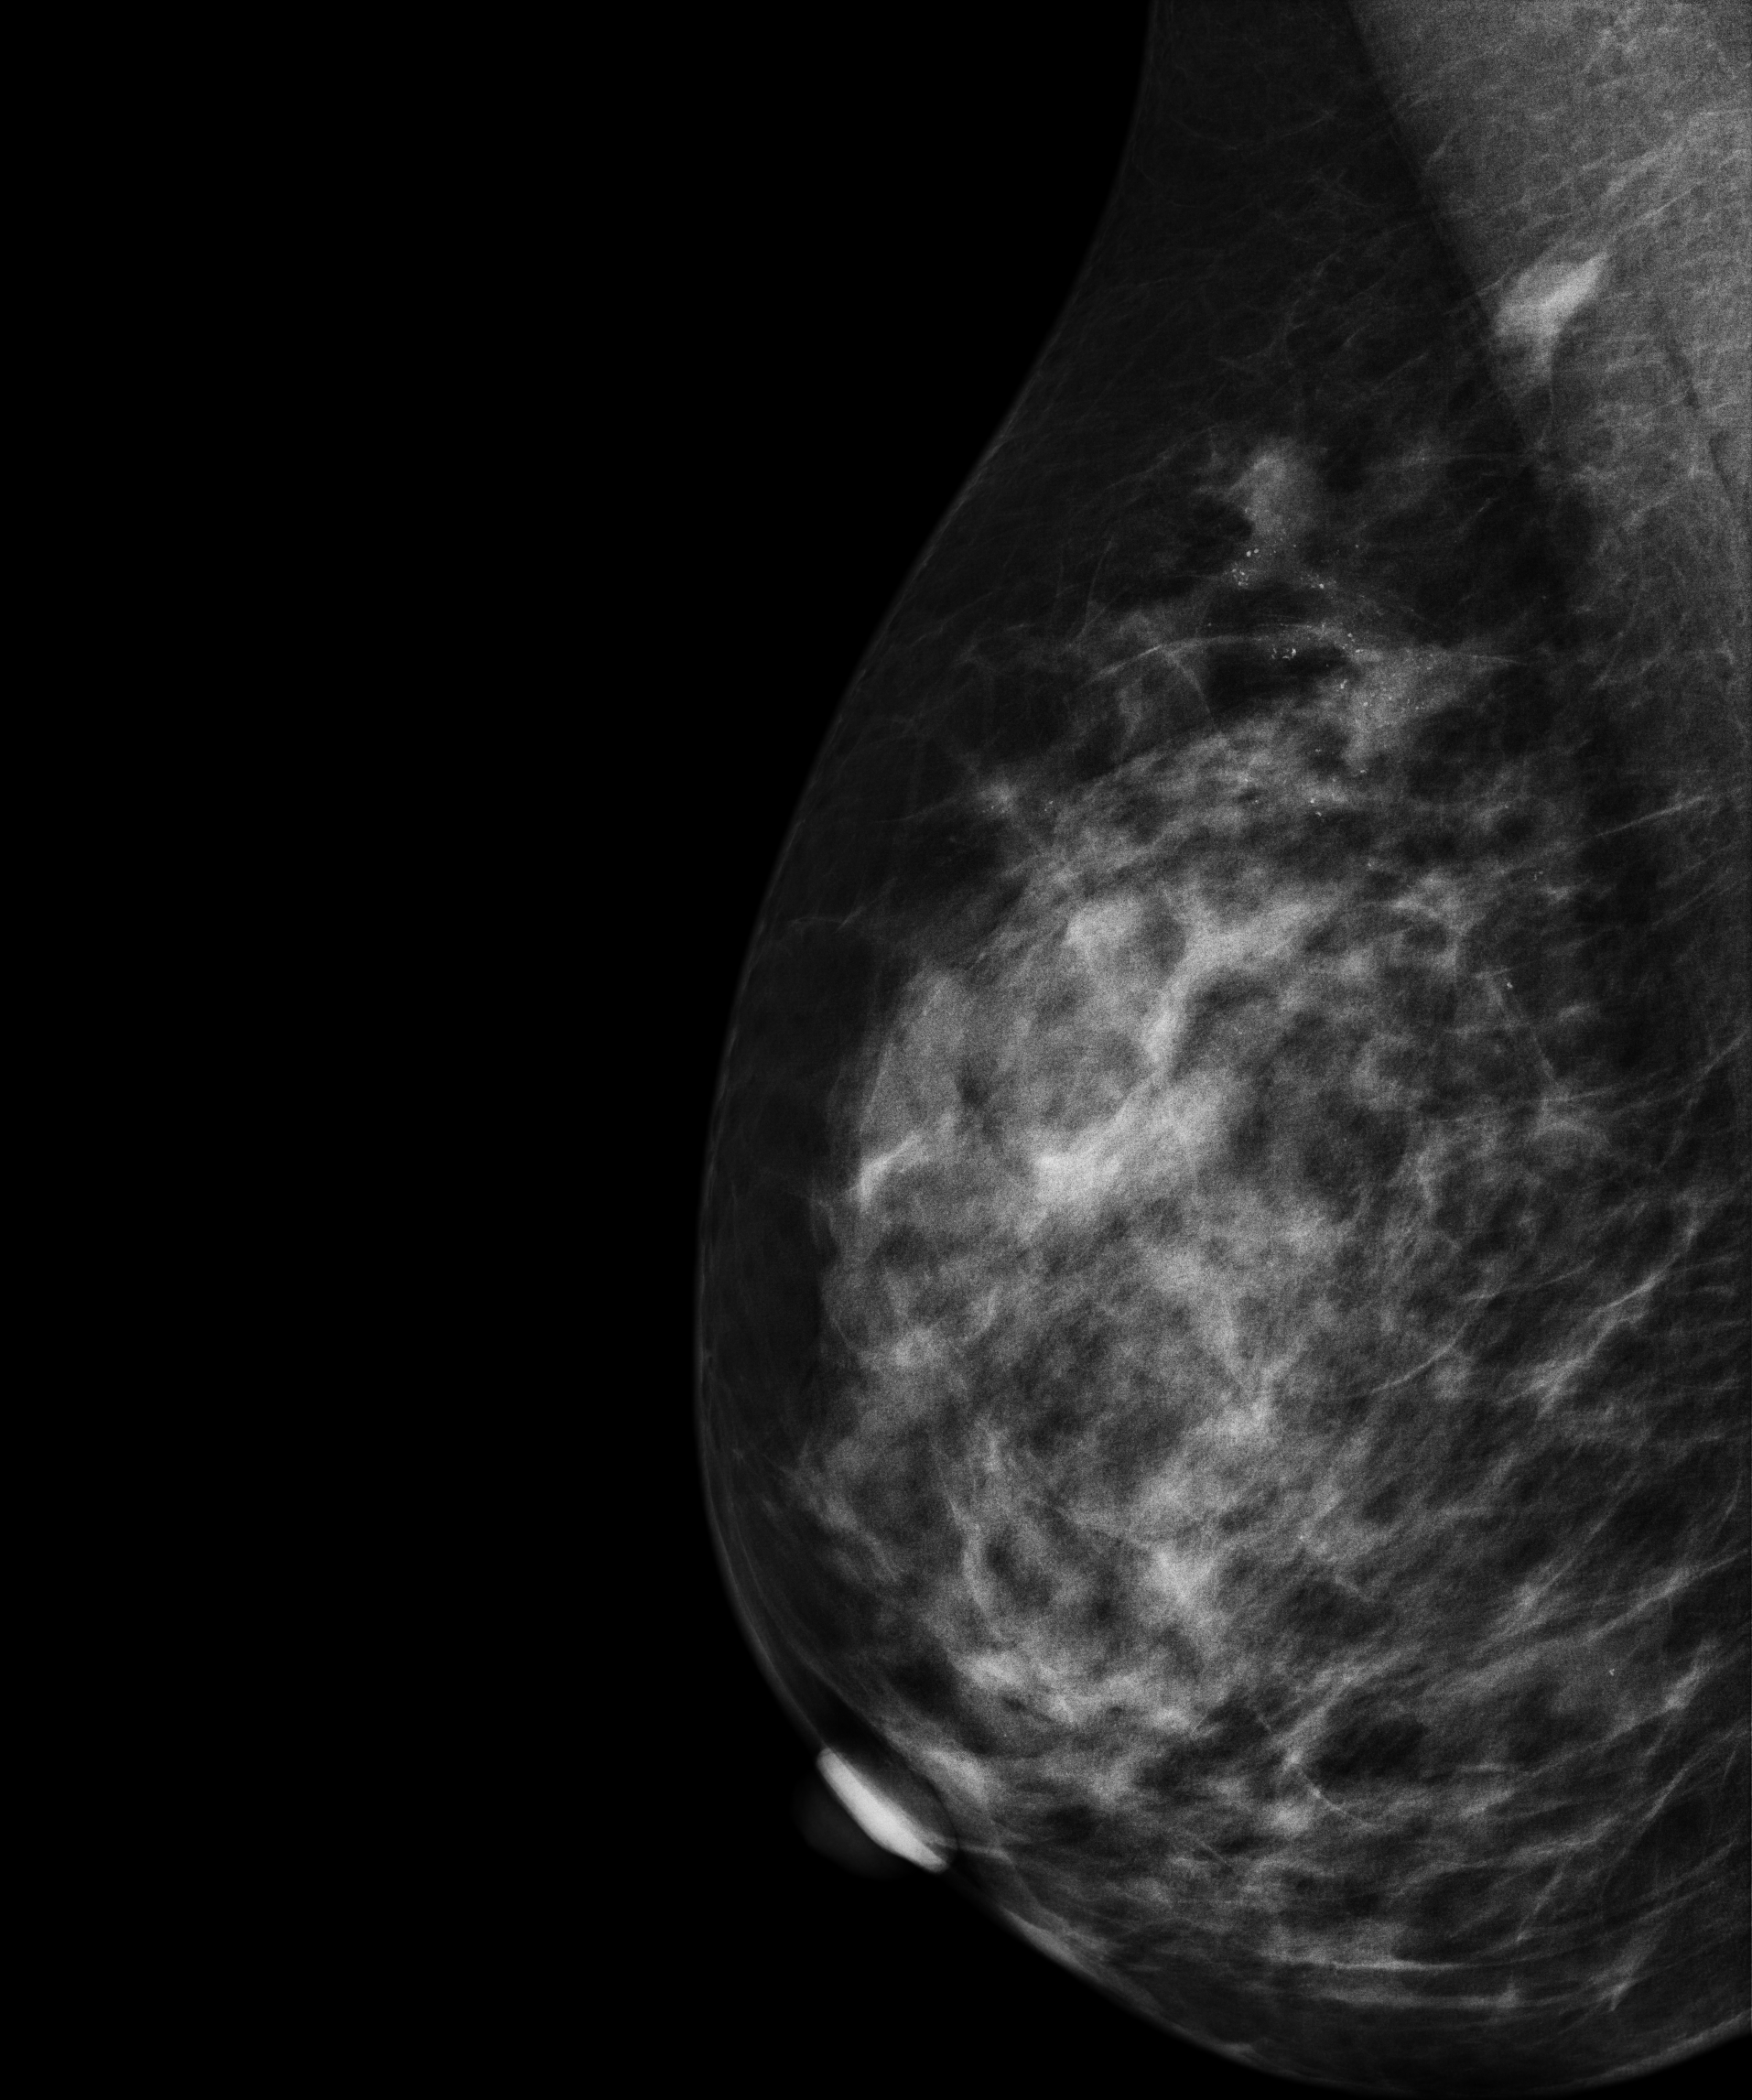
Right-breast mammogram, medio-lateral oblique. Patient age 46.
This breast has a mass and calcifications, biopsy-proven malignant. Molecular subtype: luminal A.